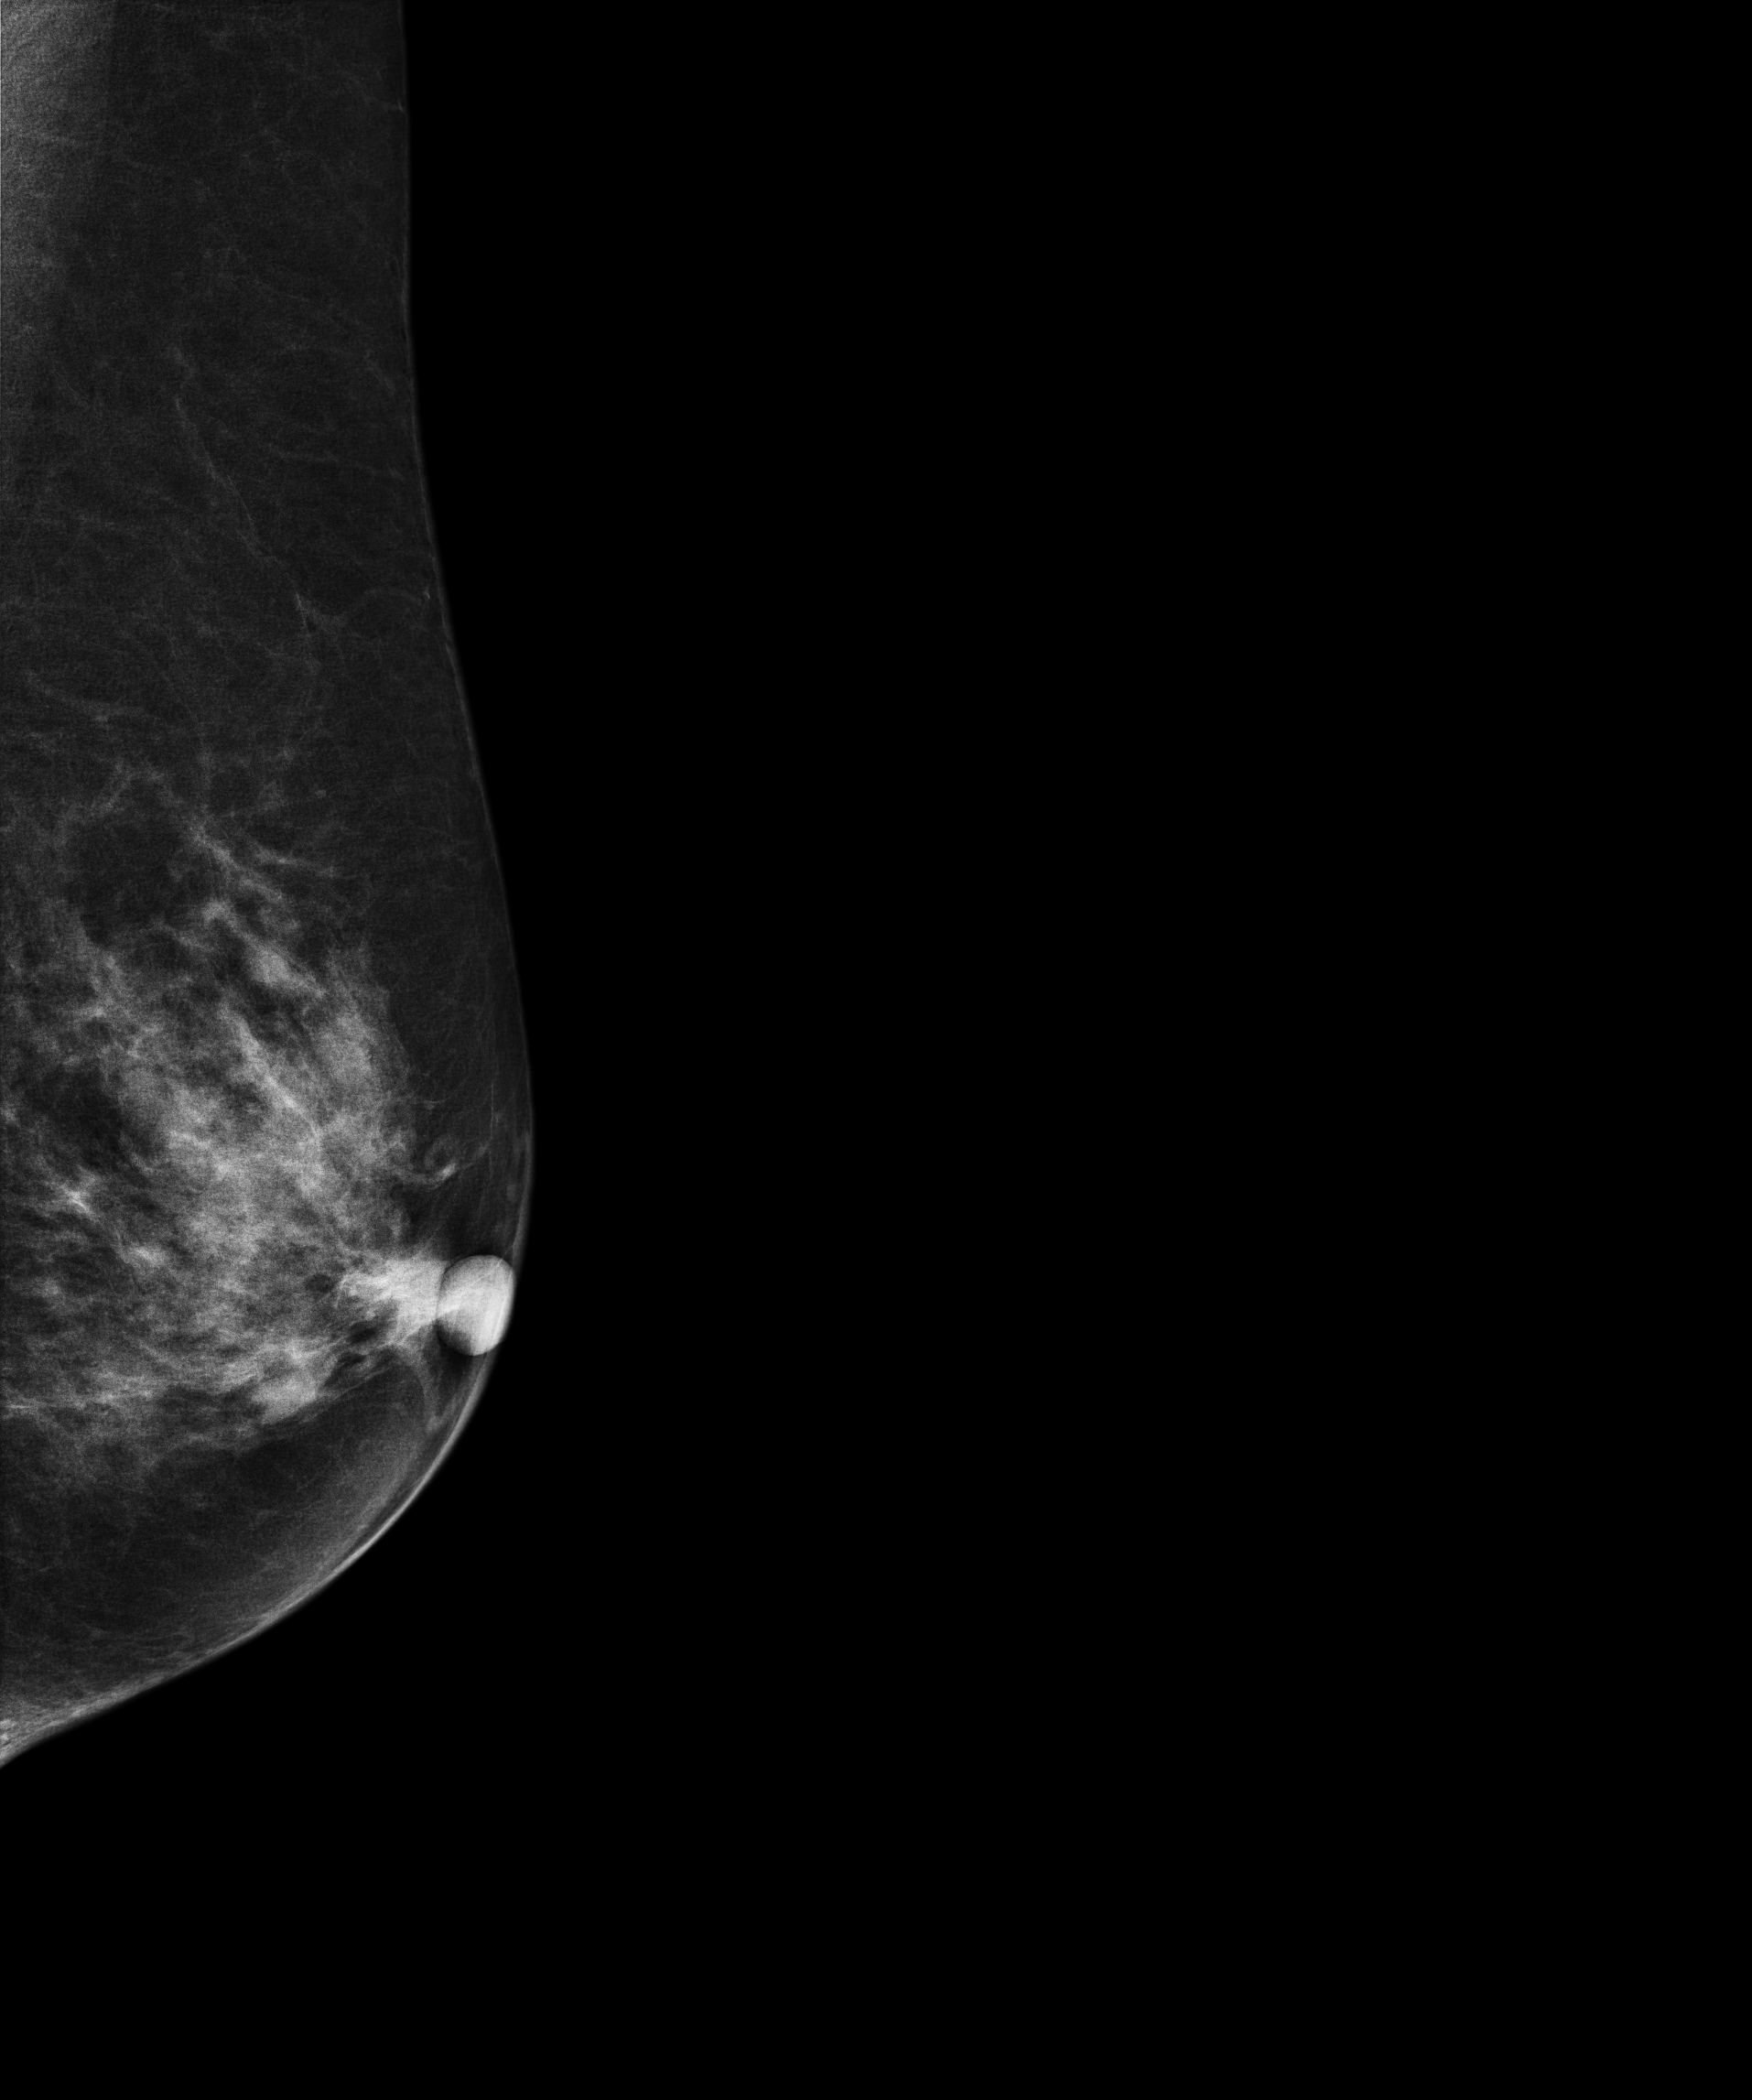
Left-breast mammogram, MLO. 66-year-old patient.
Contralateral breast — no documented abnormality on this side.